Mammogram — left cranio-caudal. 46-year-old patient.
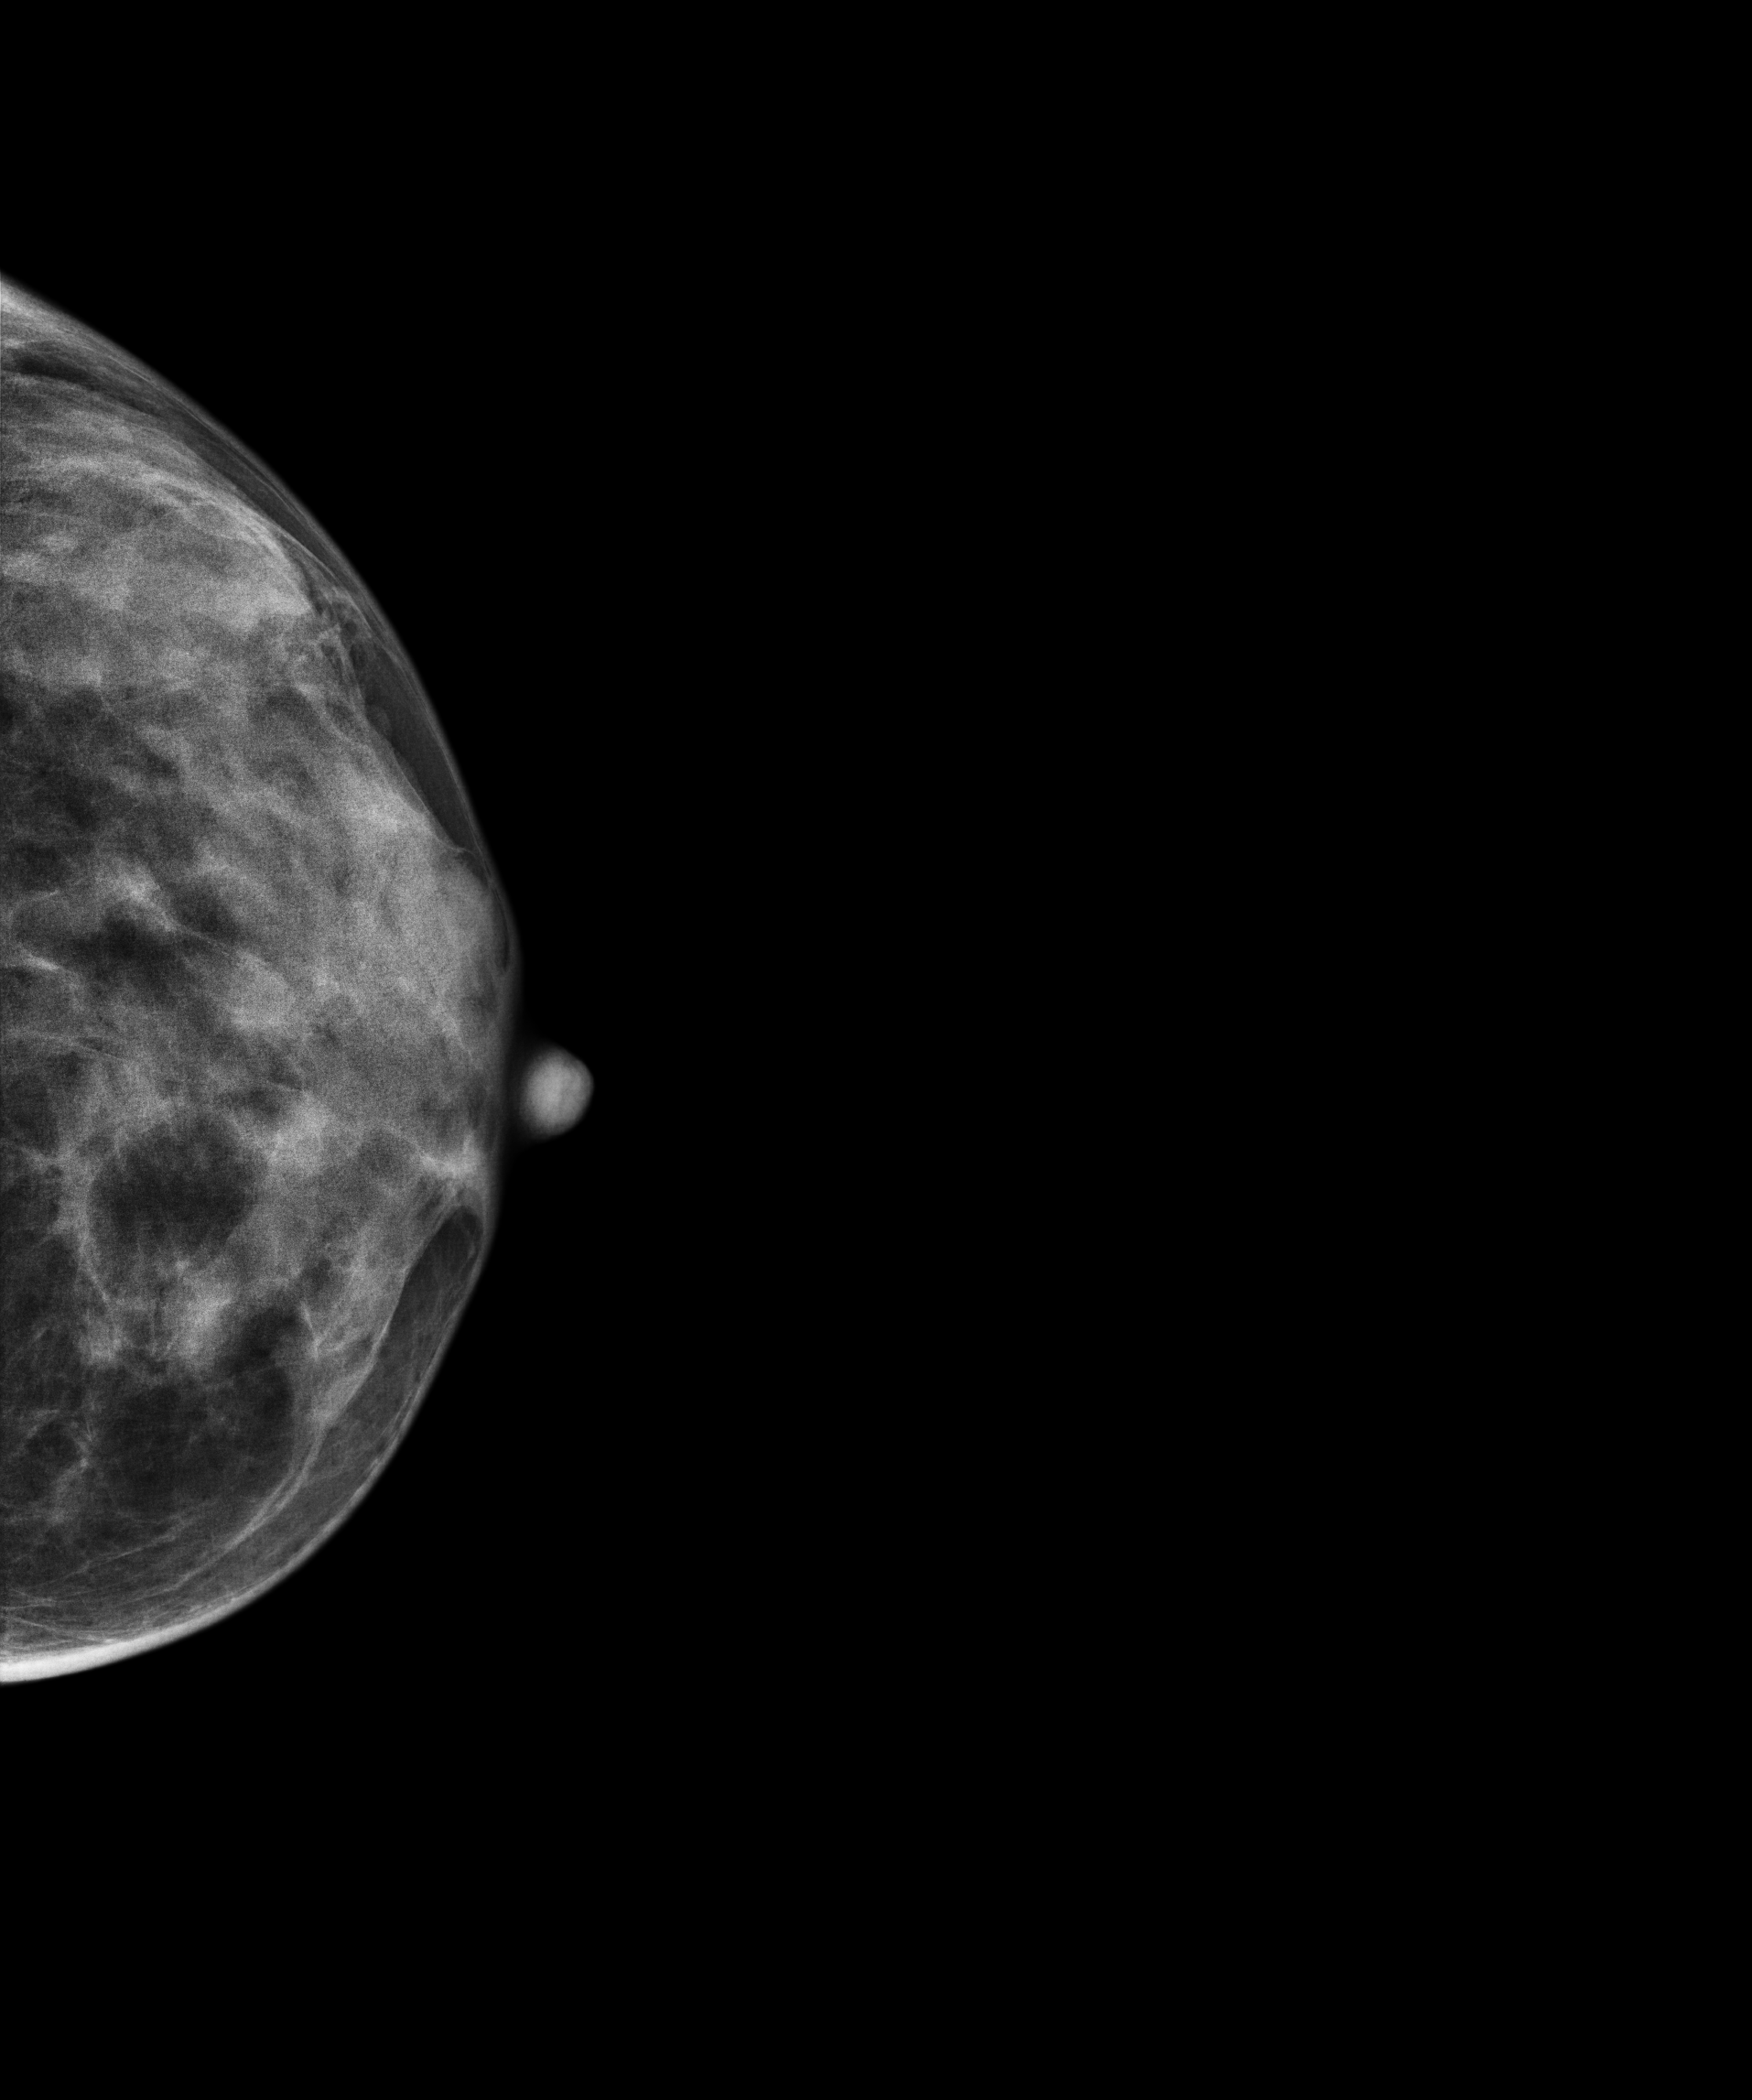
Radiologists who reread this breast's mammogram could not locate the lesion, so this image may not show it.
This breast has a mass, biopsy-confirmed benign.